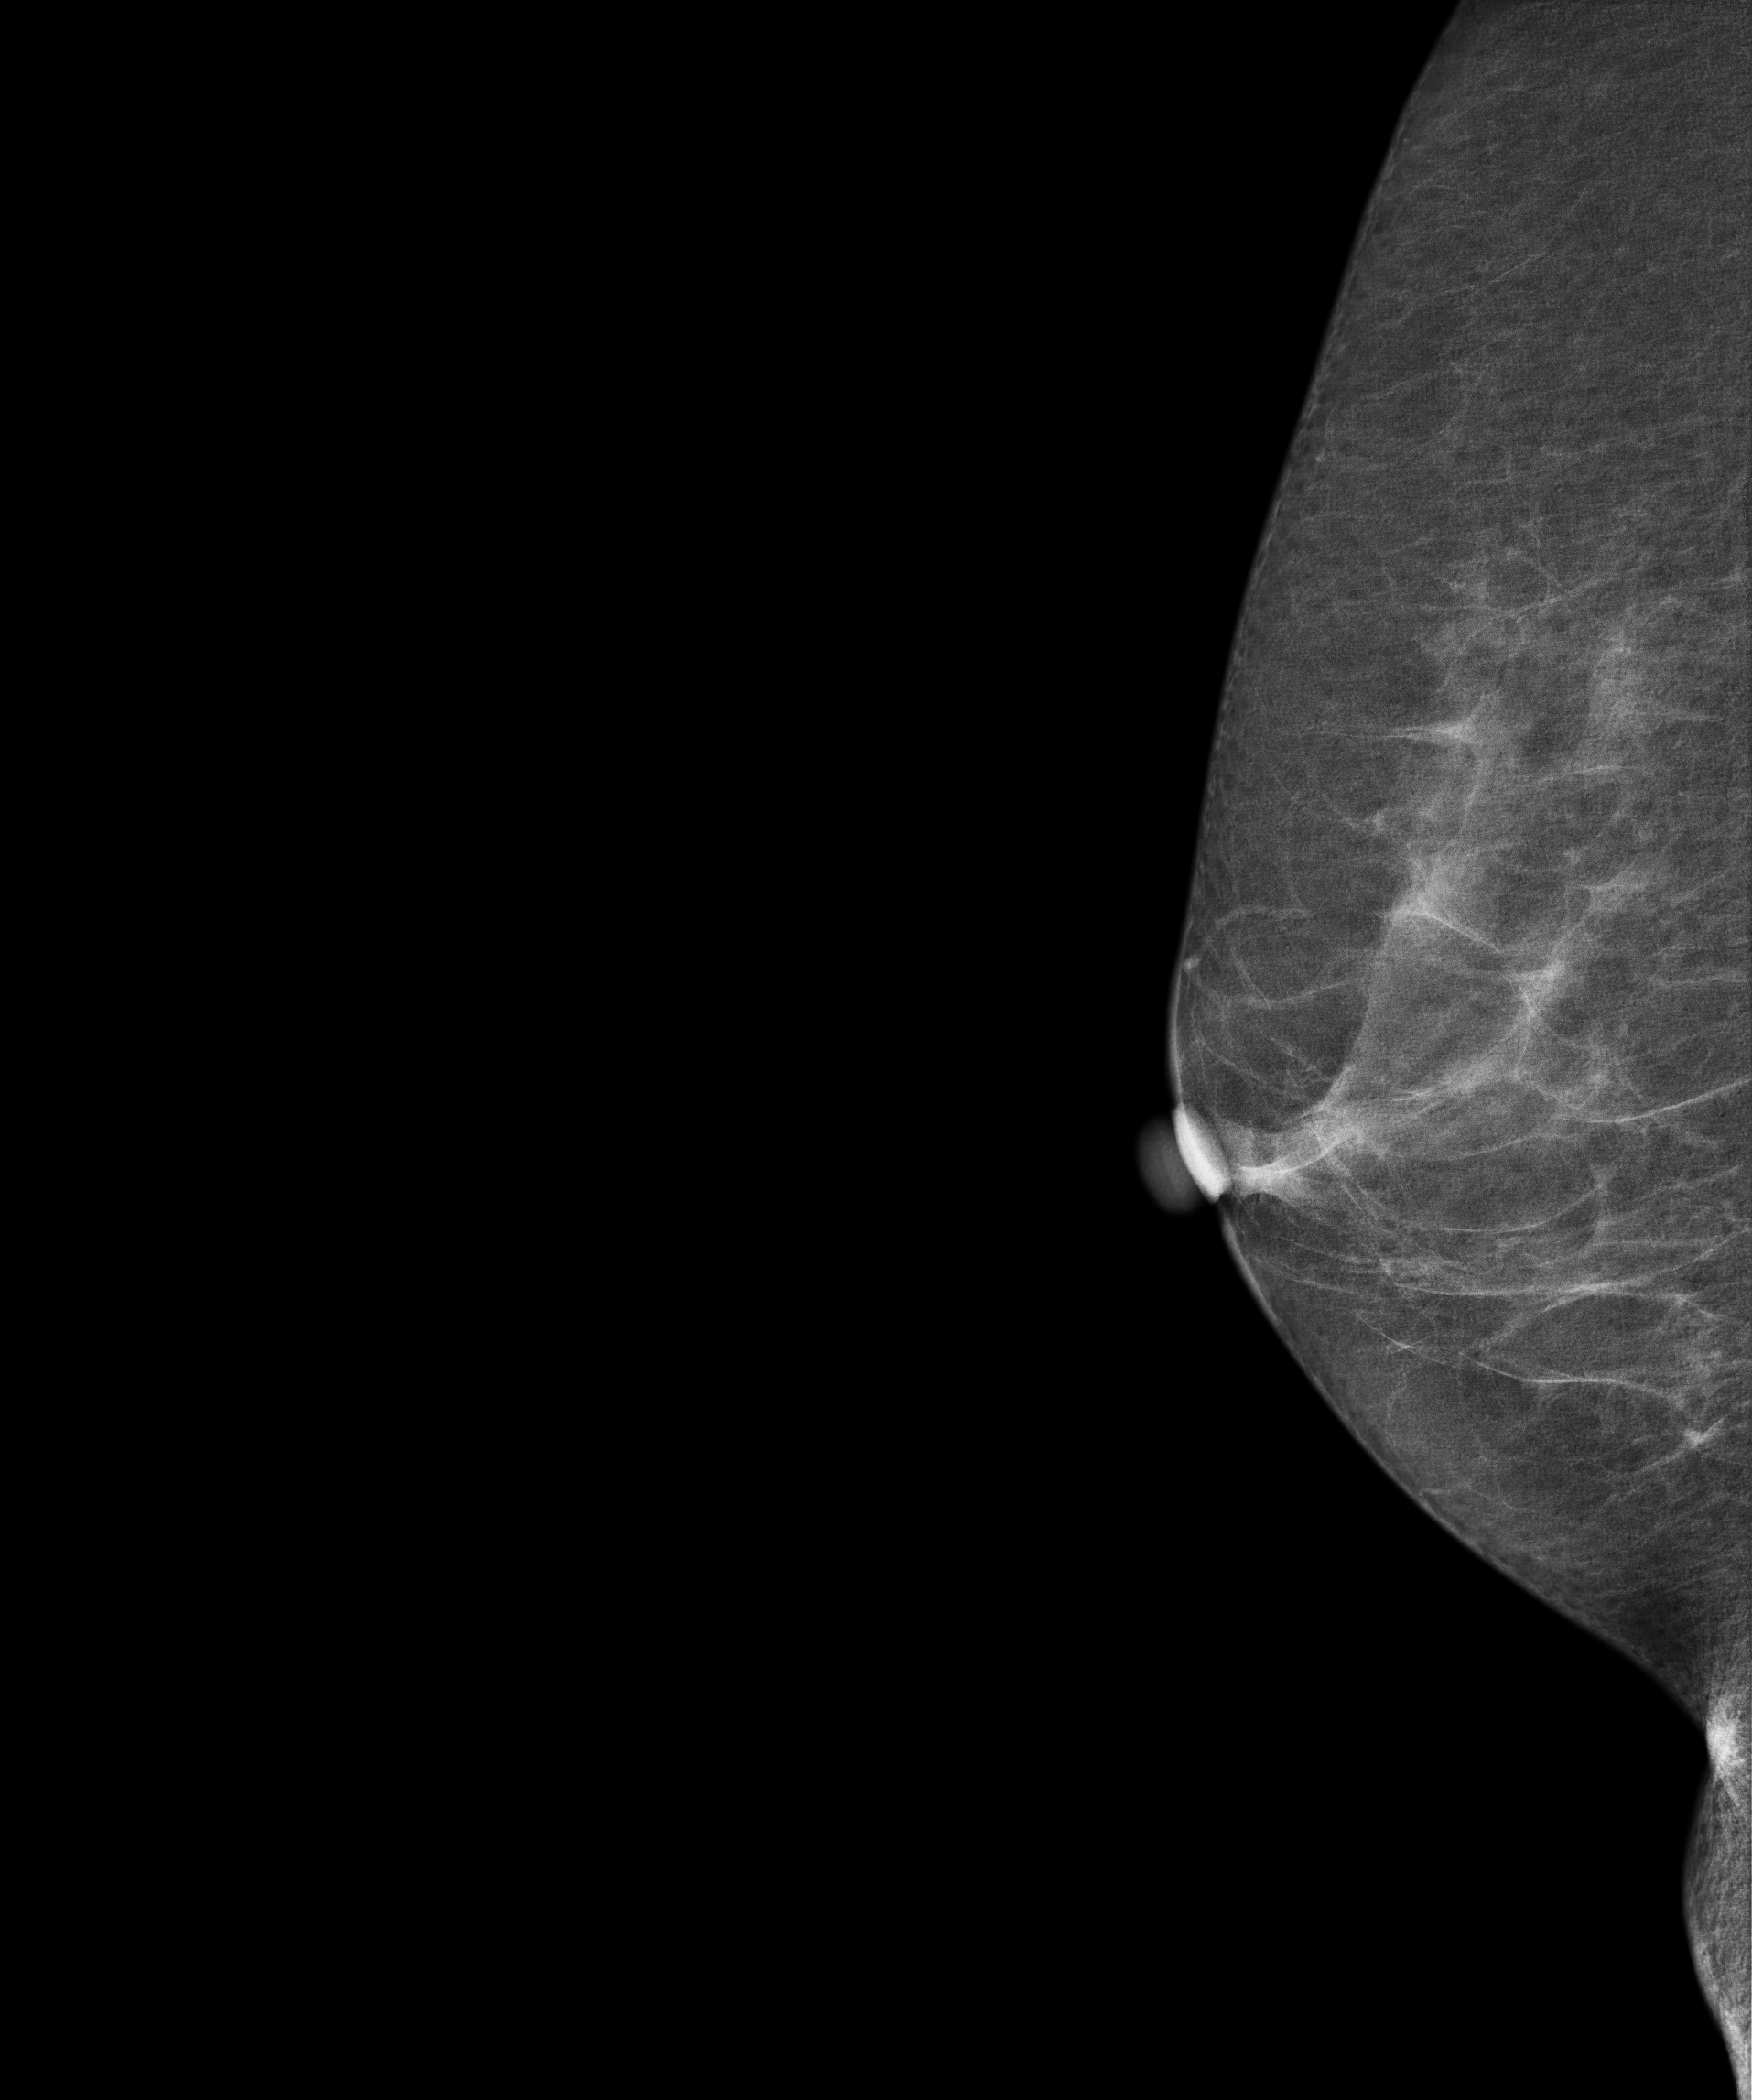
MLO mammogram of the right breast. Patient age 75.
Contralateral breast — no documented abnormality on this side.